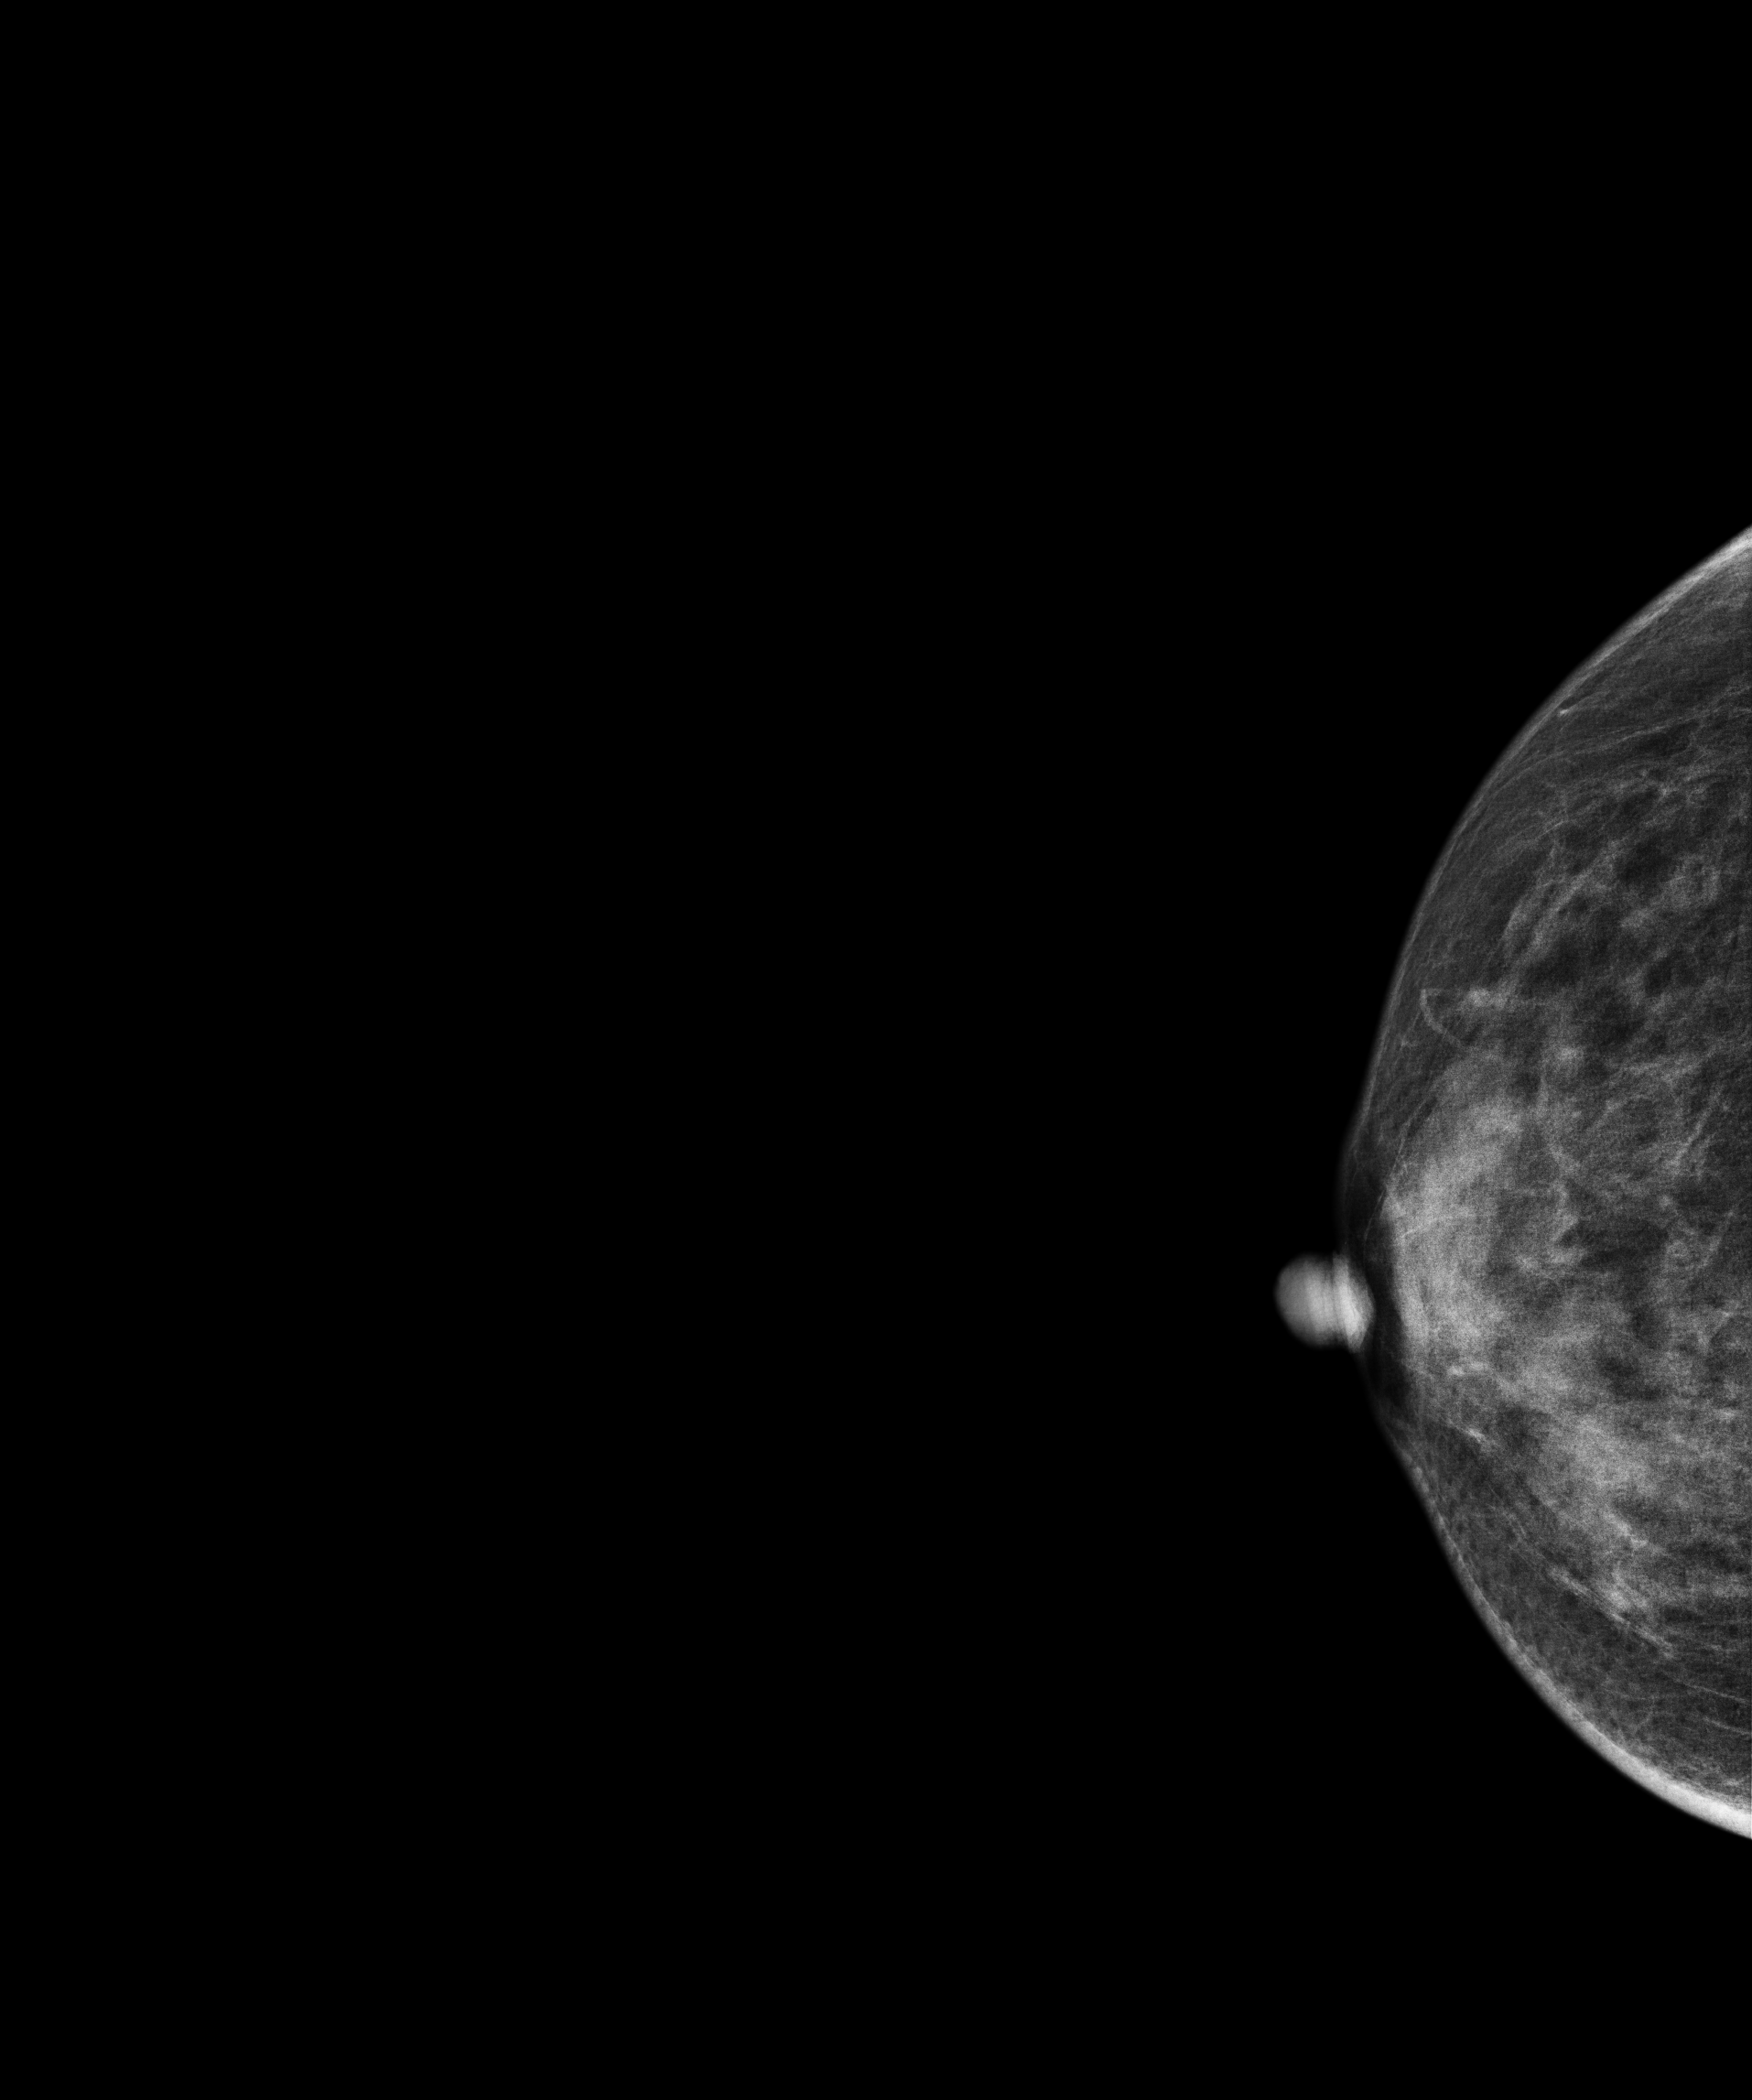
Right-breast mammogram, cranio-caudal. 70 y/o patient.
Contralateral breast — no documented abnormality on this side.